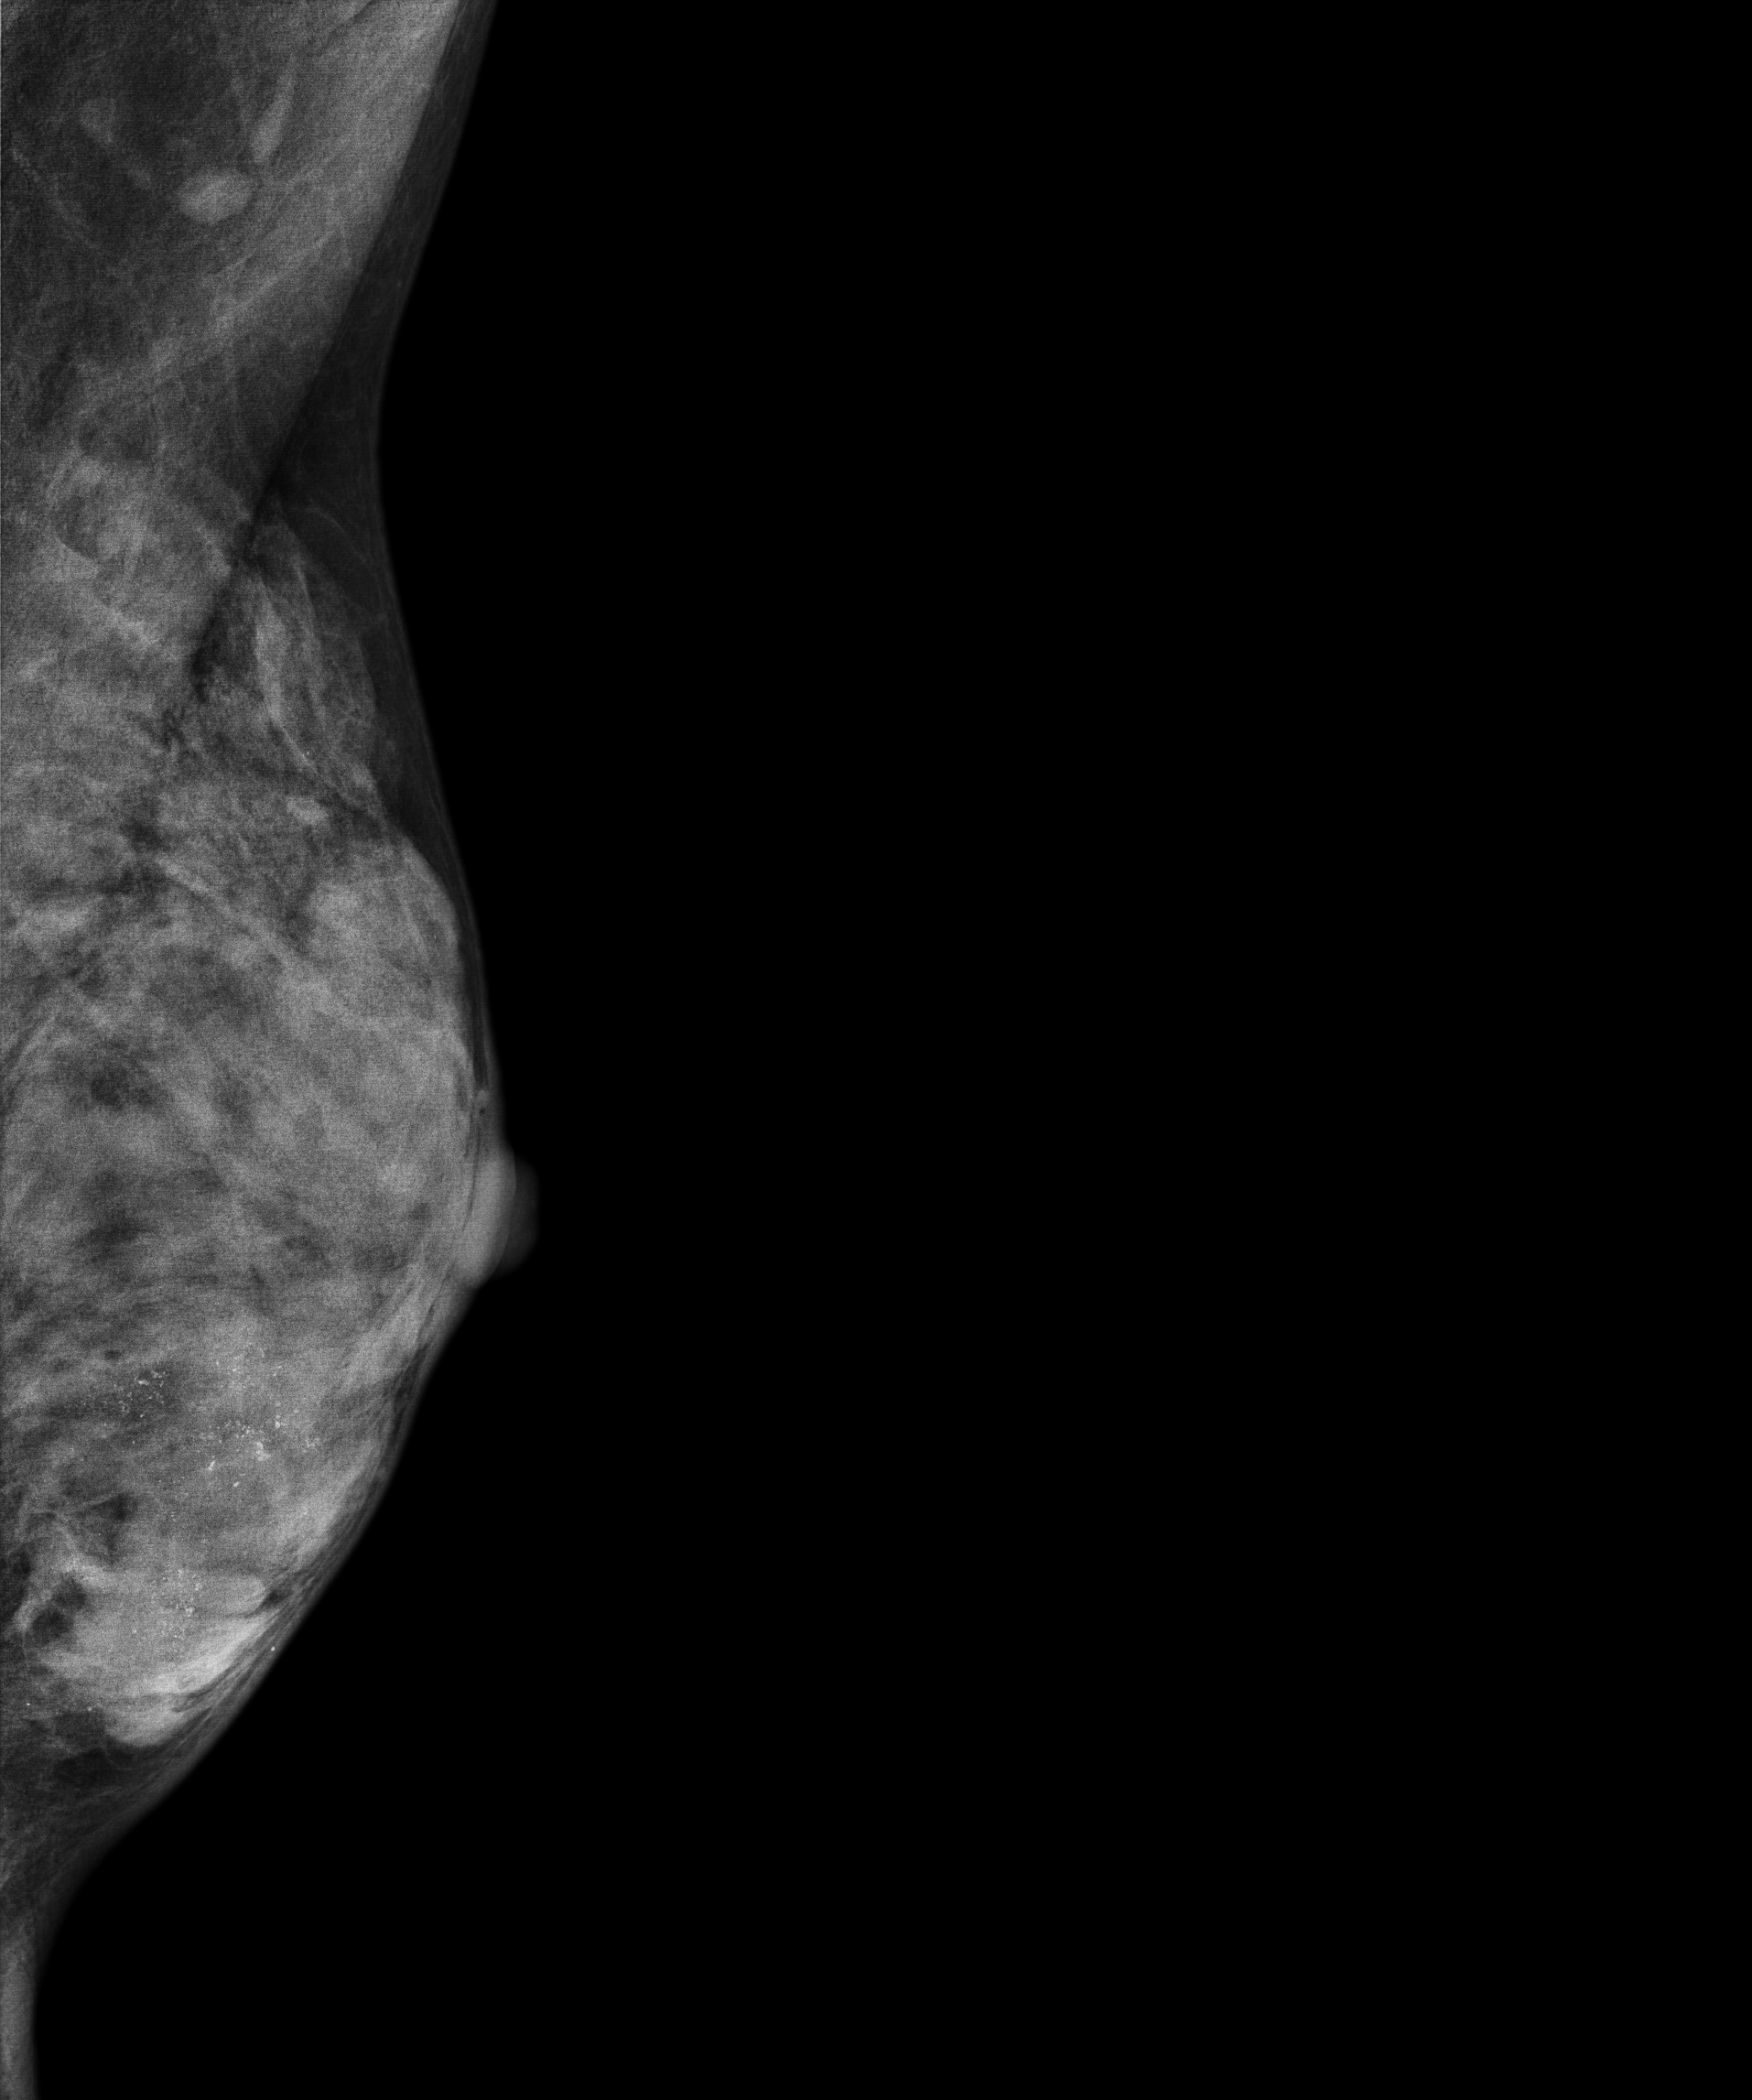
Mammogram, left breast, MLO view. 44 y/o patient.
This breast has calcifications, histologically confirmed malignant.